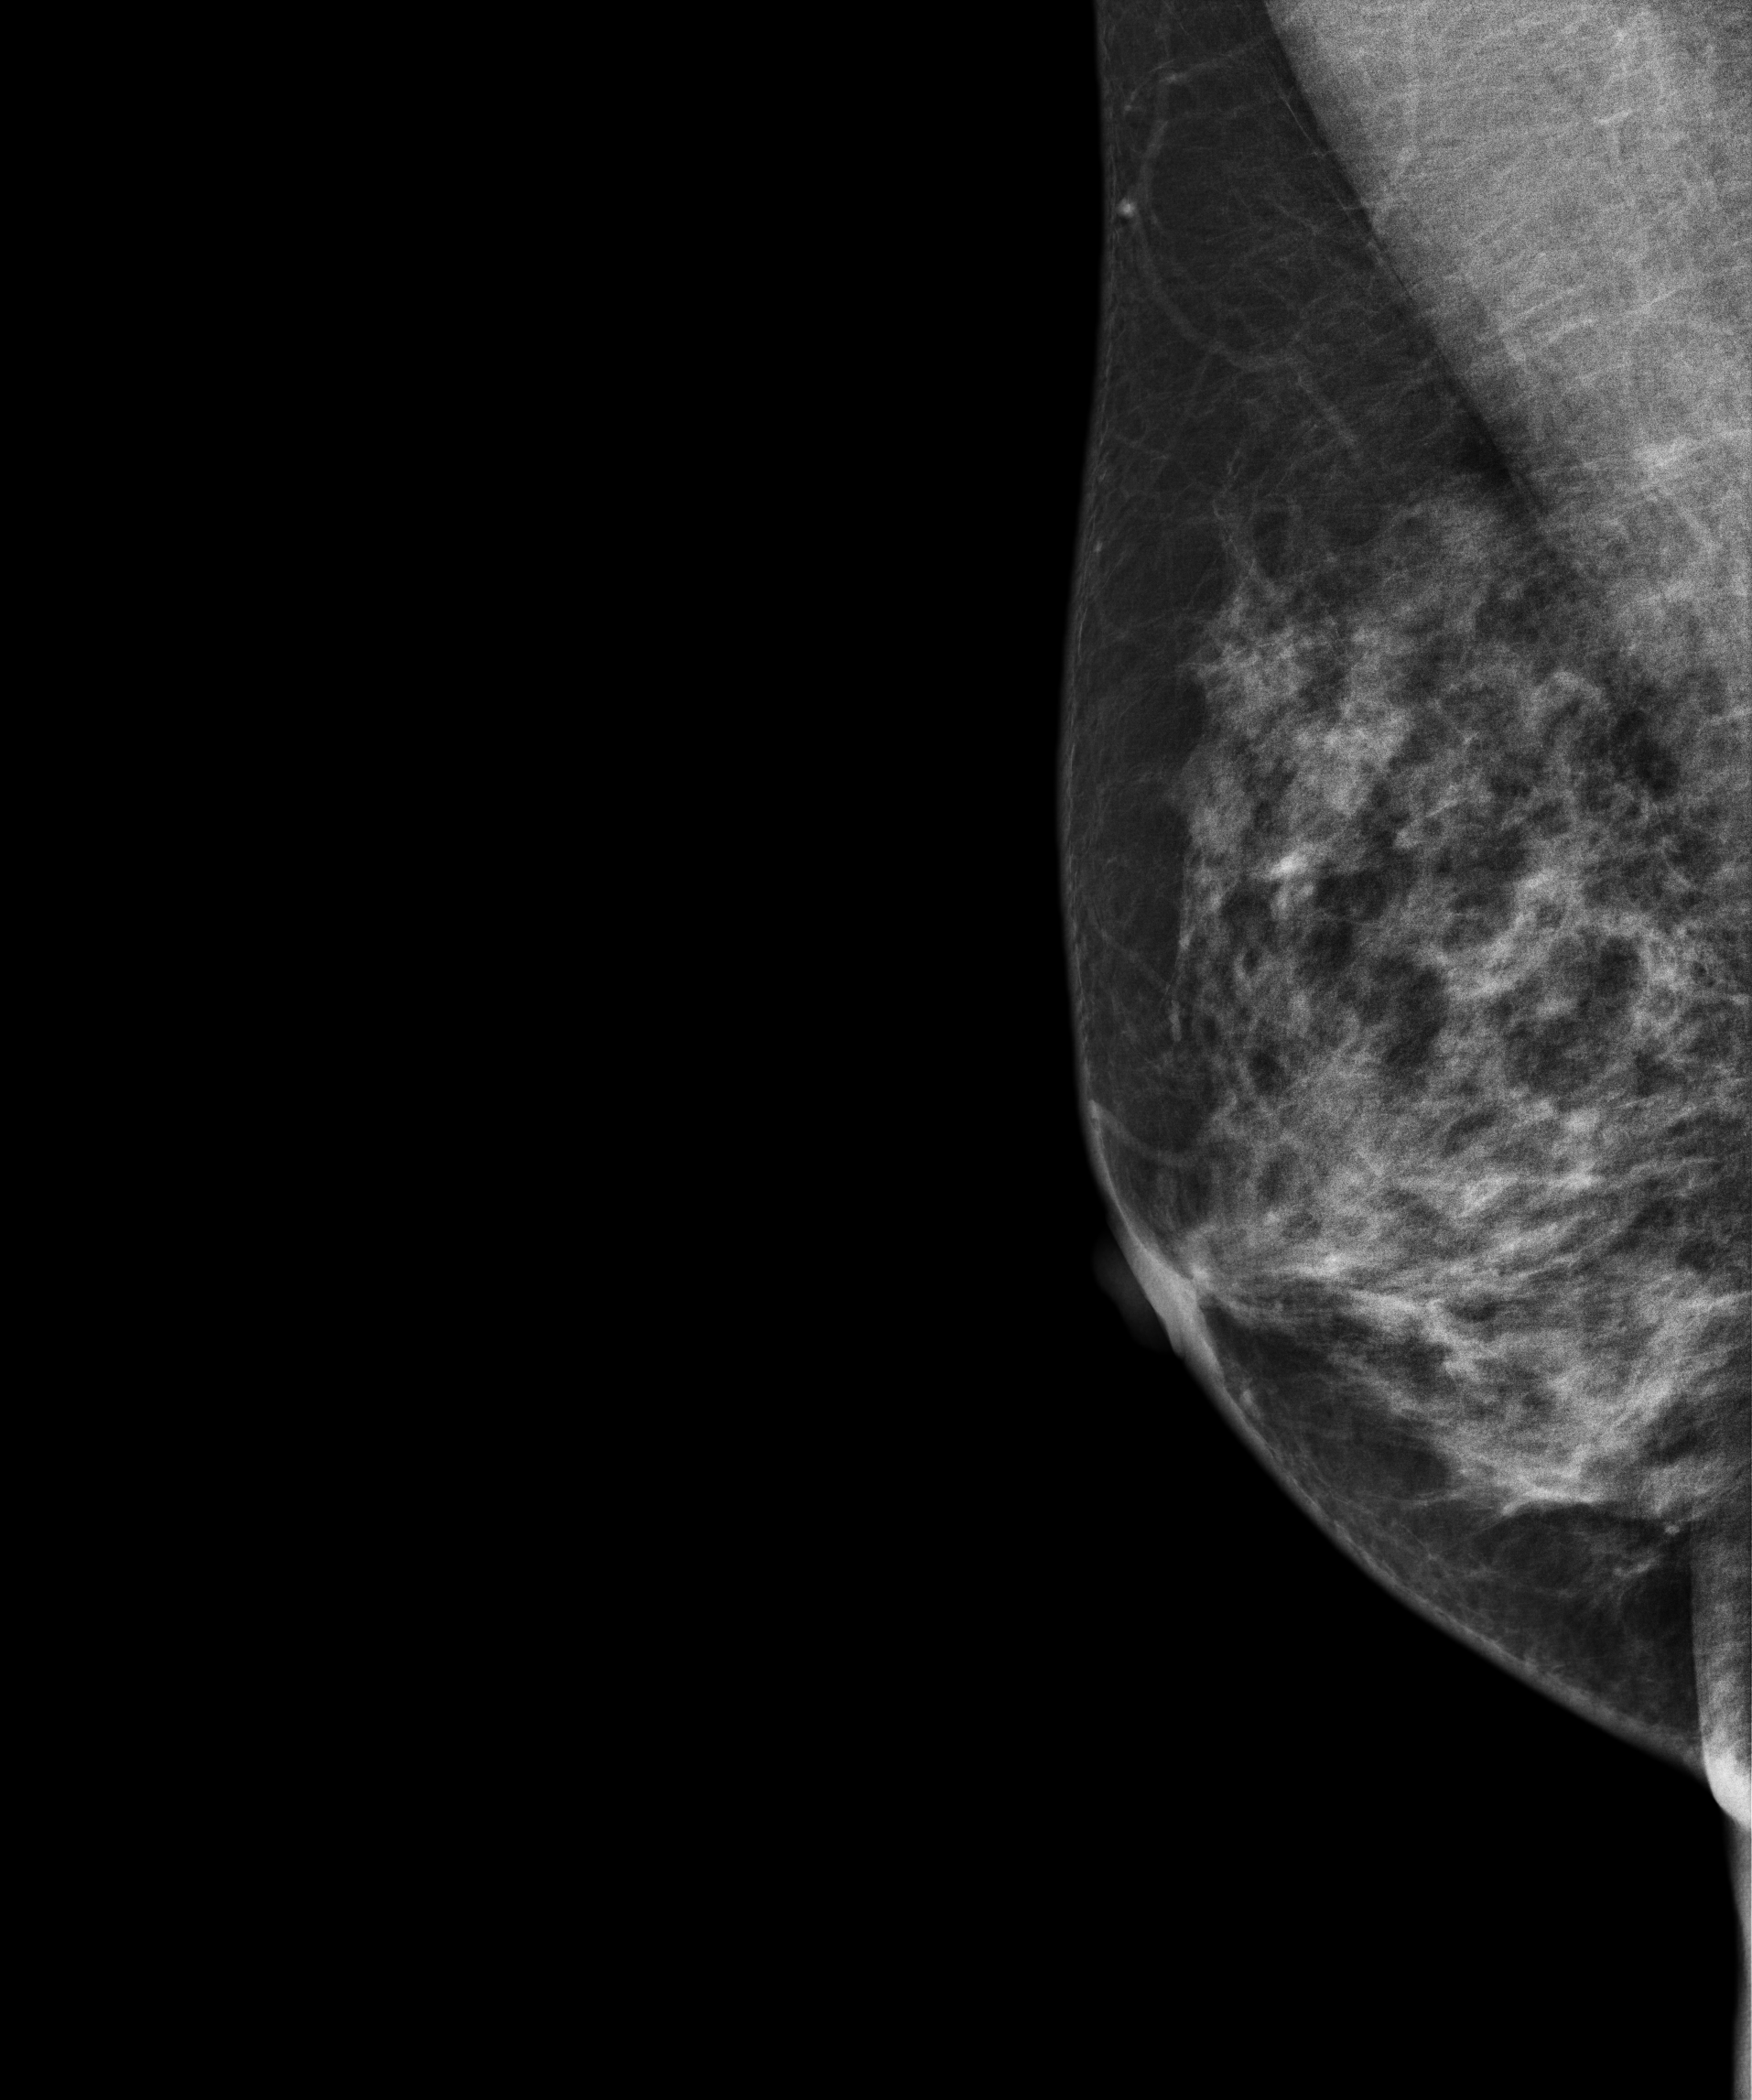
Mammogram, right breast, MLO view. 50 y/o patient.
Contralateral breast — no documented abnormality on this side.